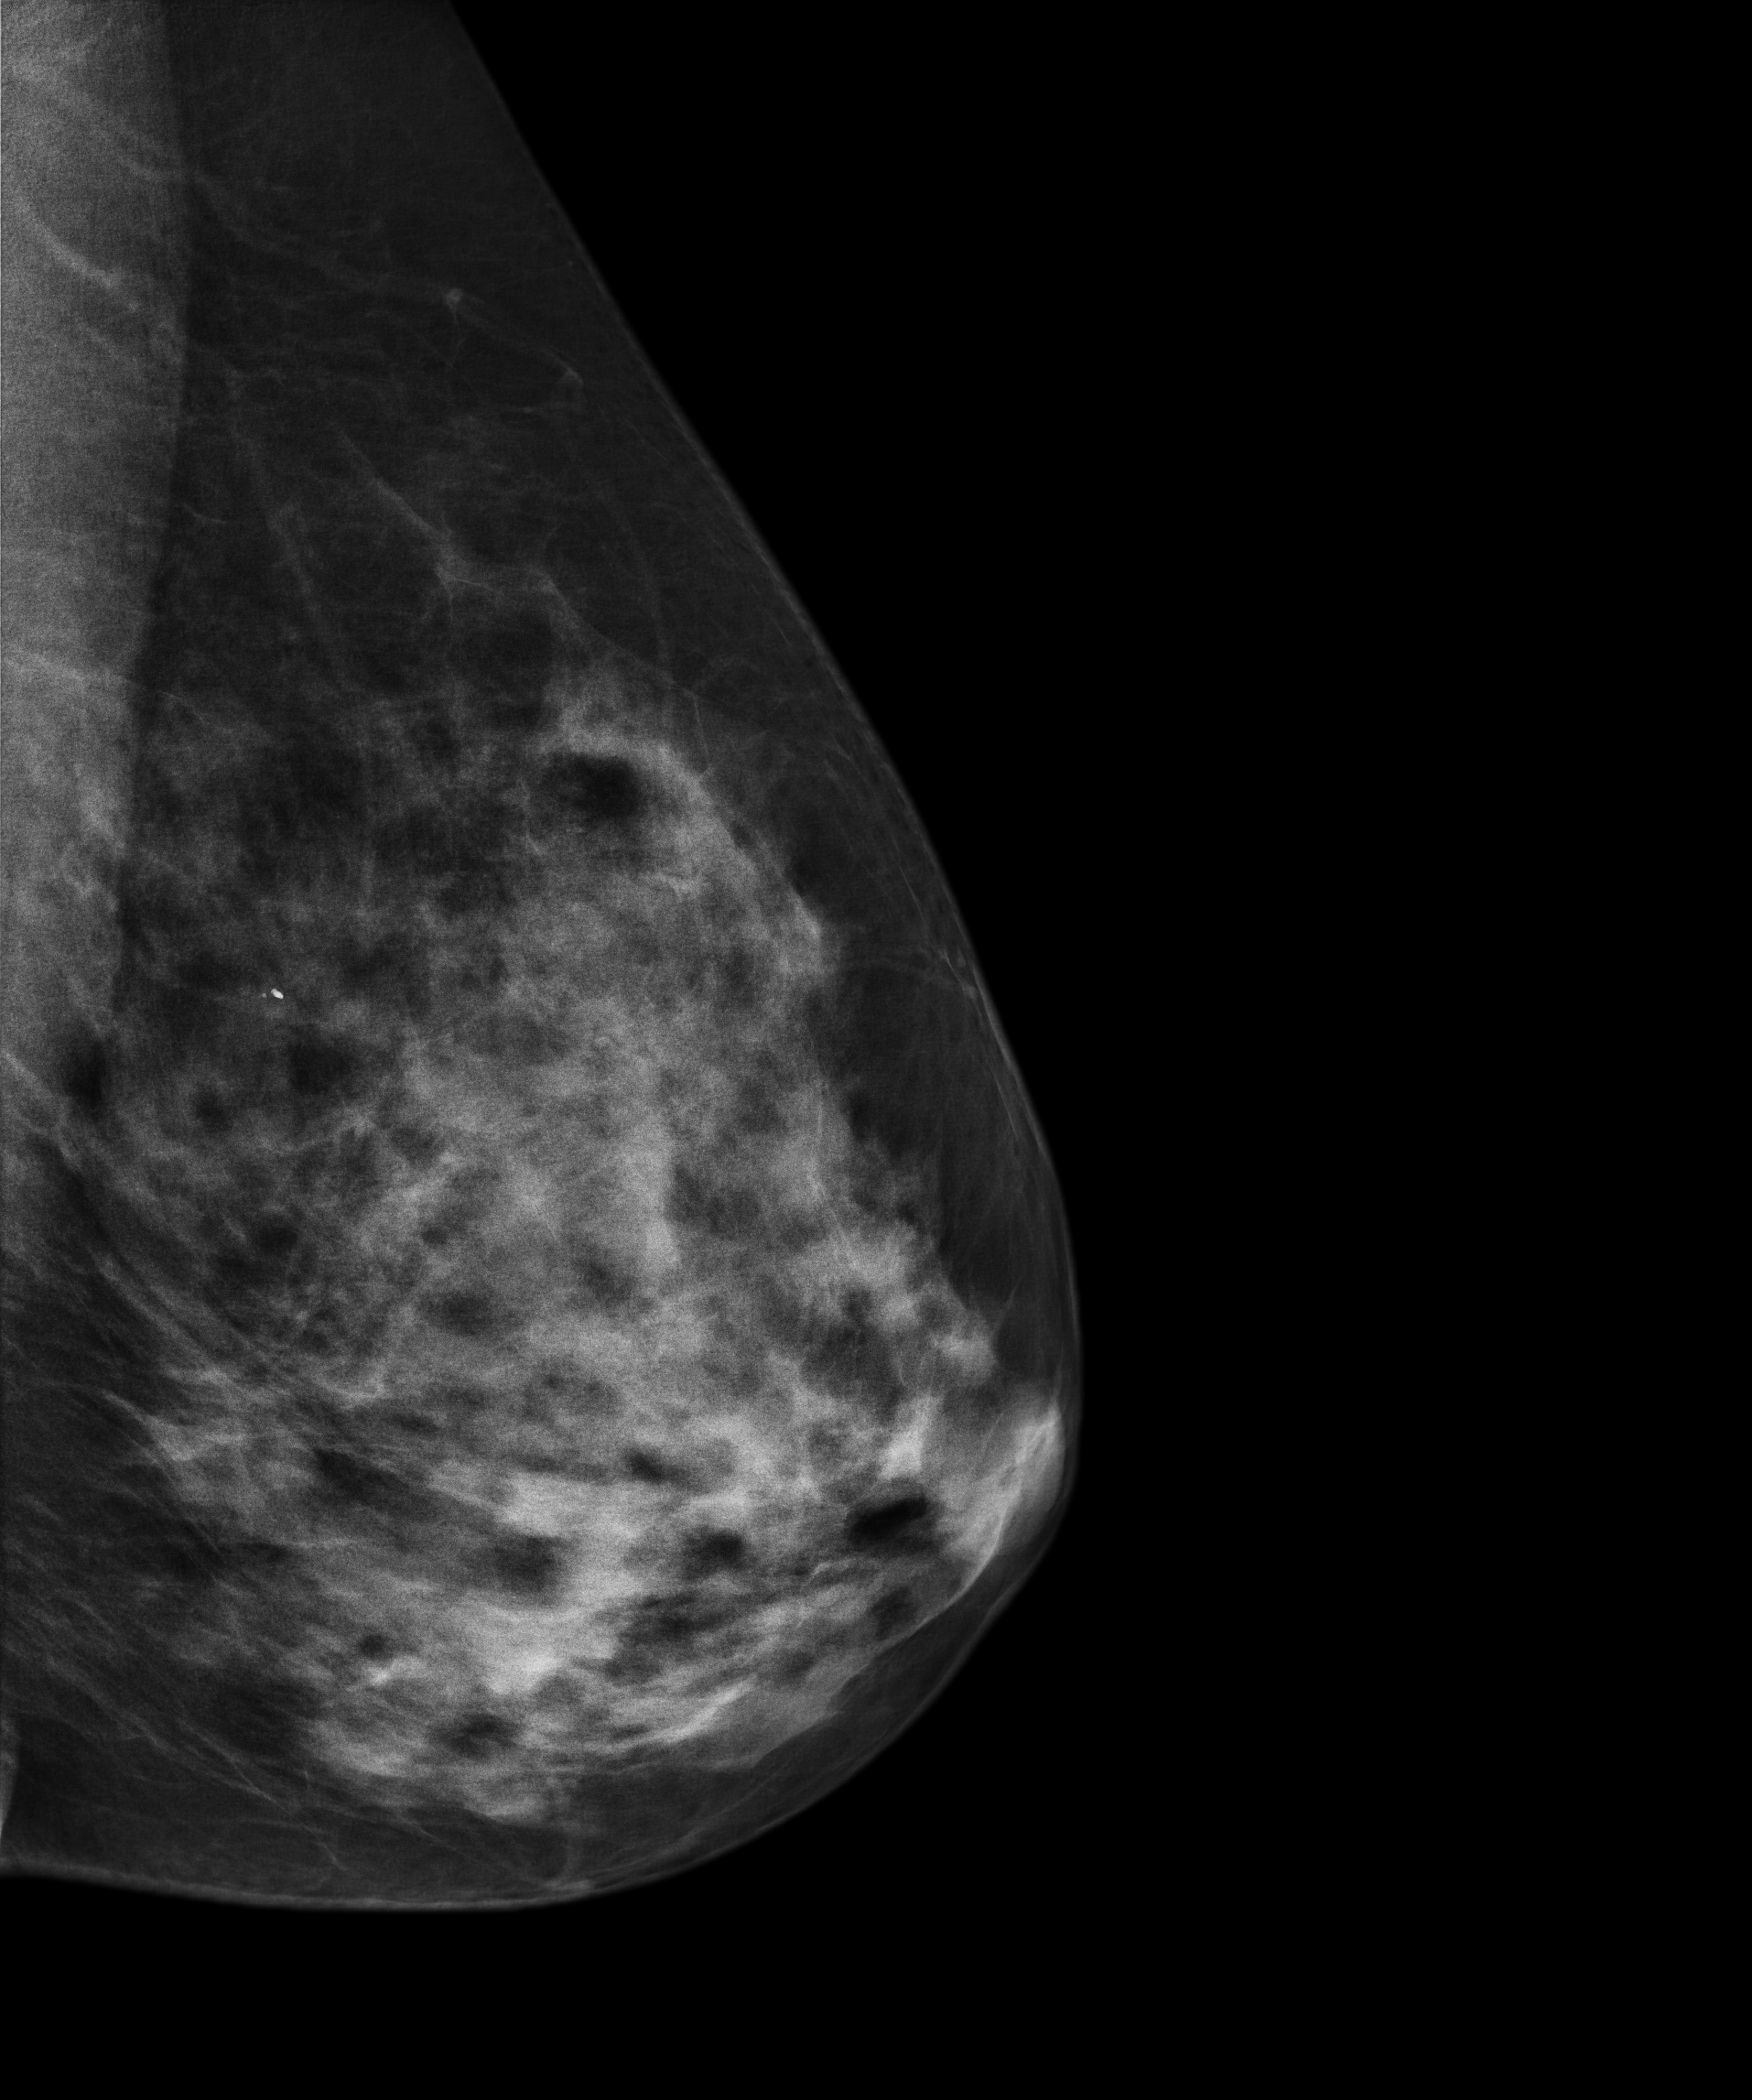
Mammogram, left breast, medio-lateral oblique view. 49 y/o patient.
Contralateral breast — no documented abnormality on this side.